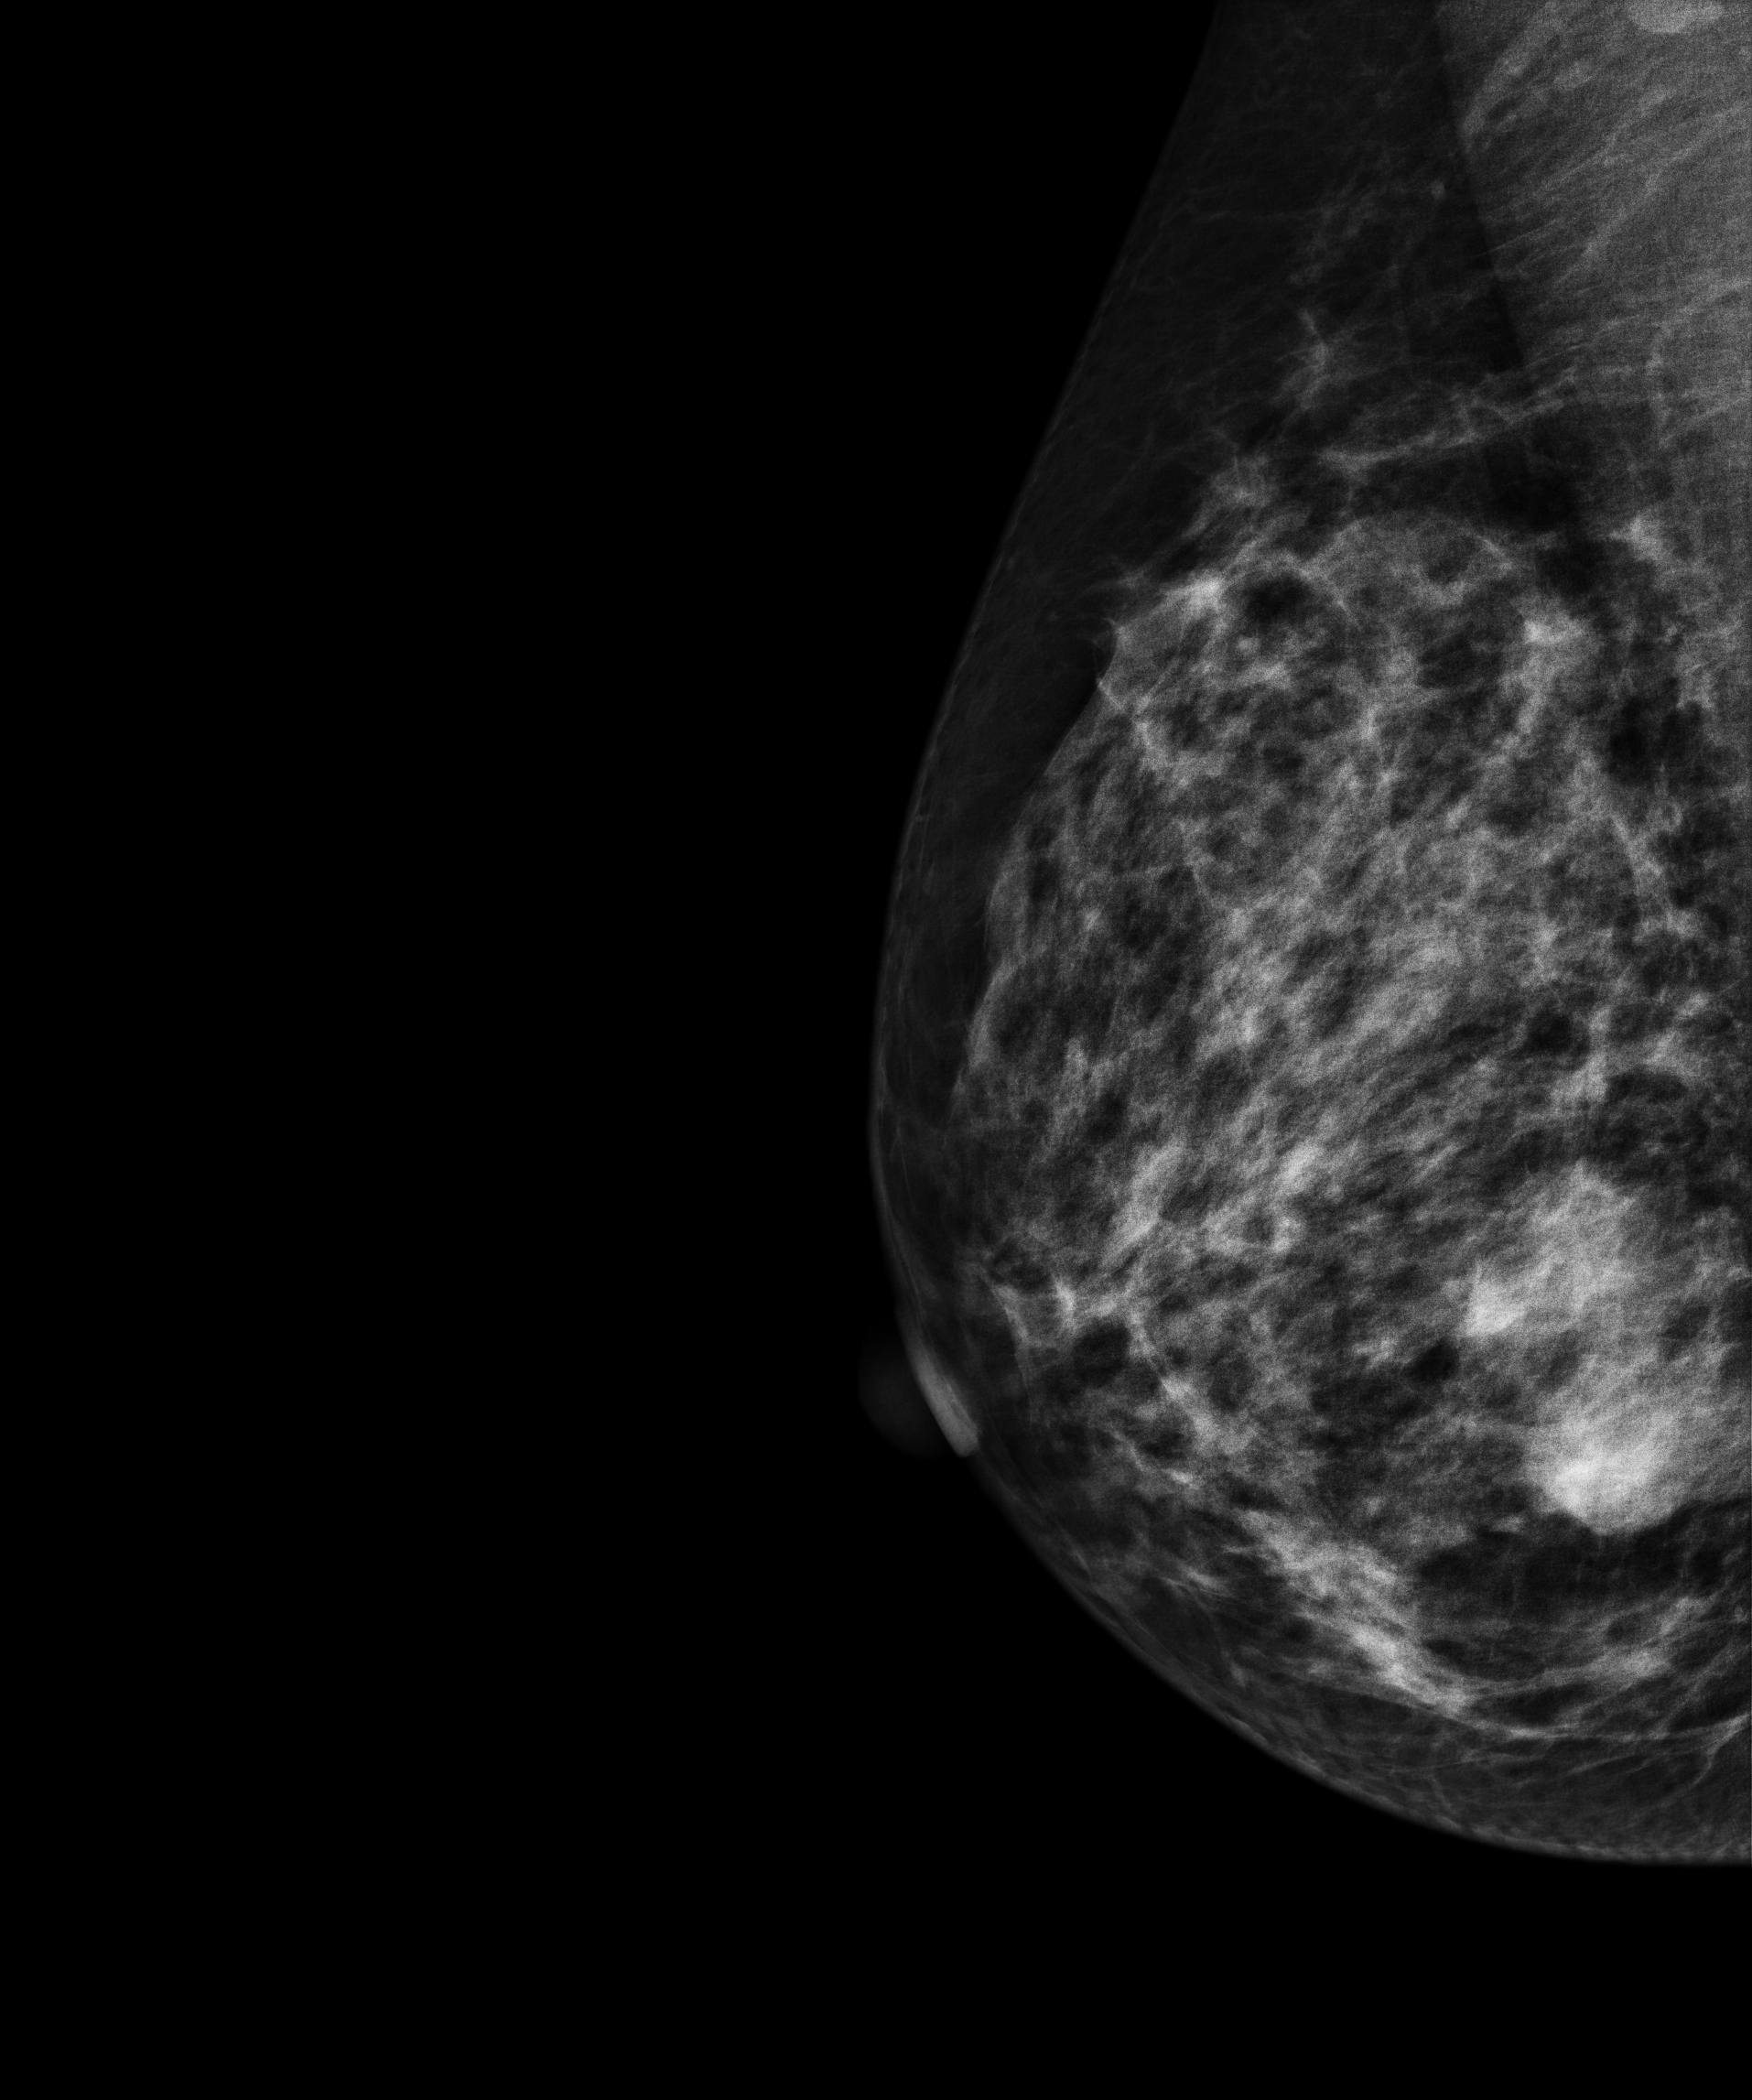
Mammogram — right MLO. Patient age 32.
This breast has a mass, biopsy-confirmed benign.